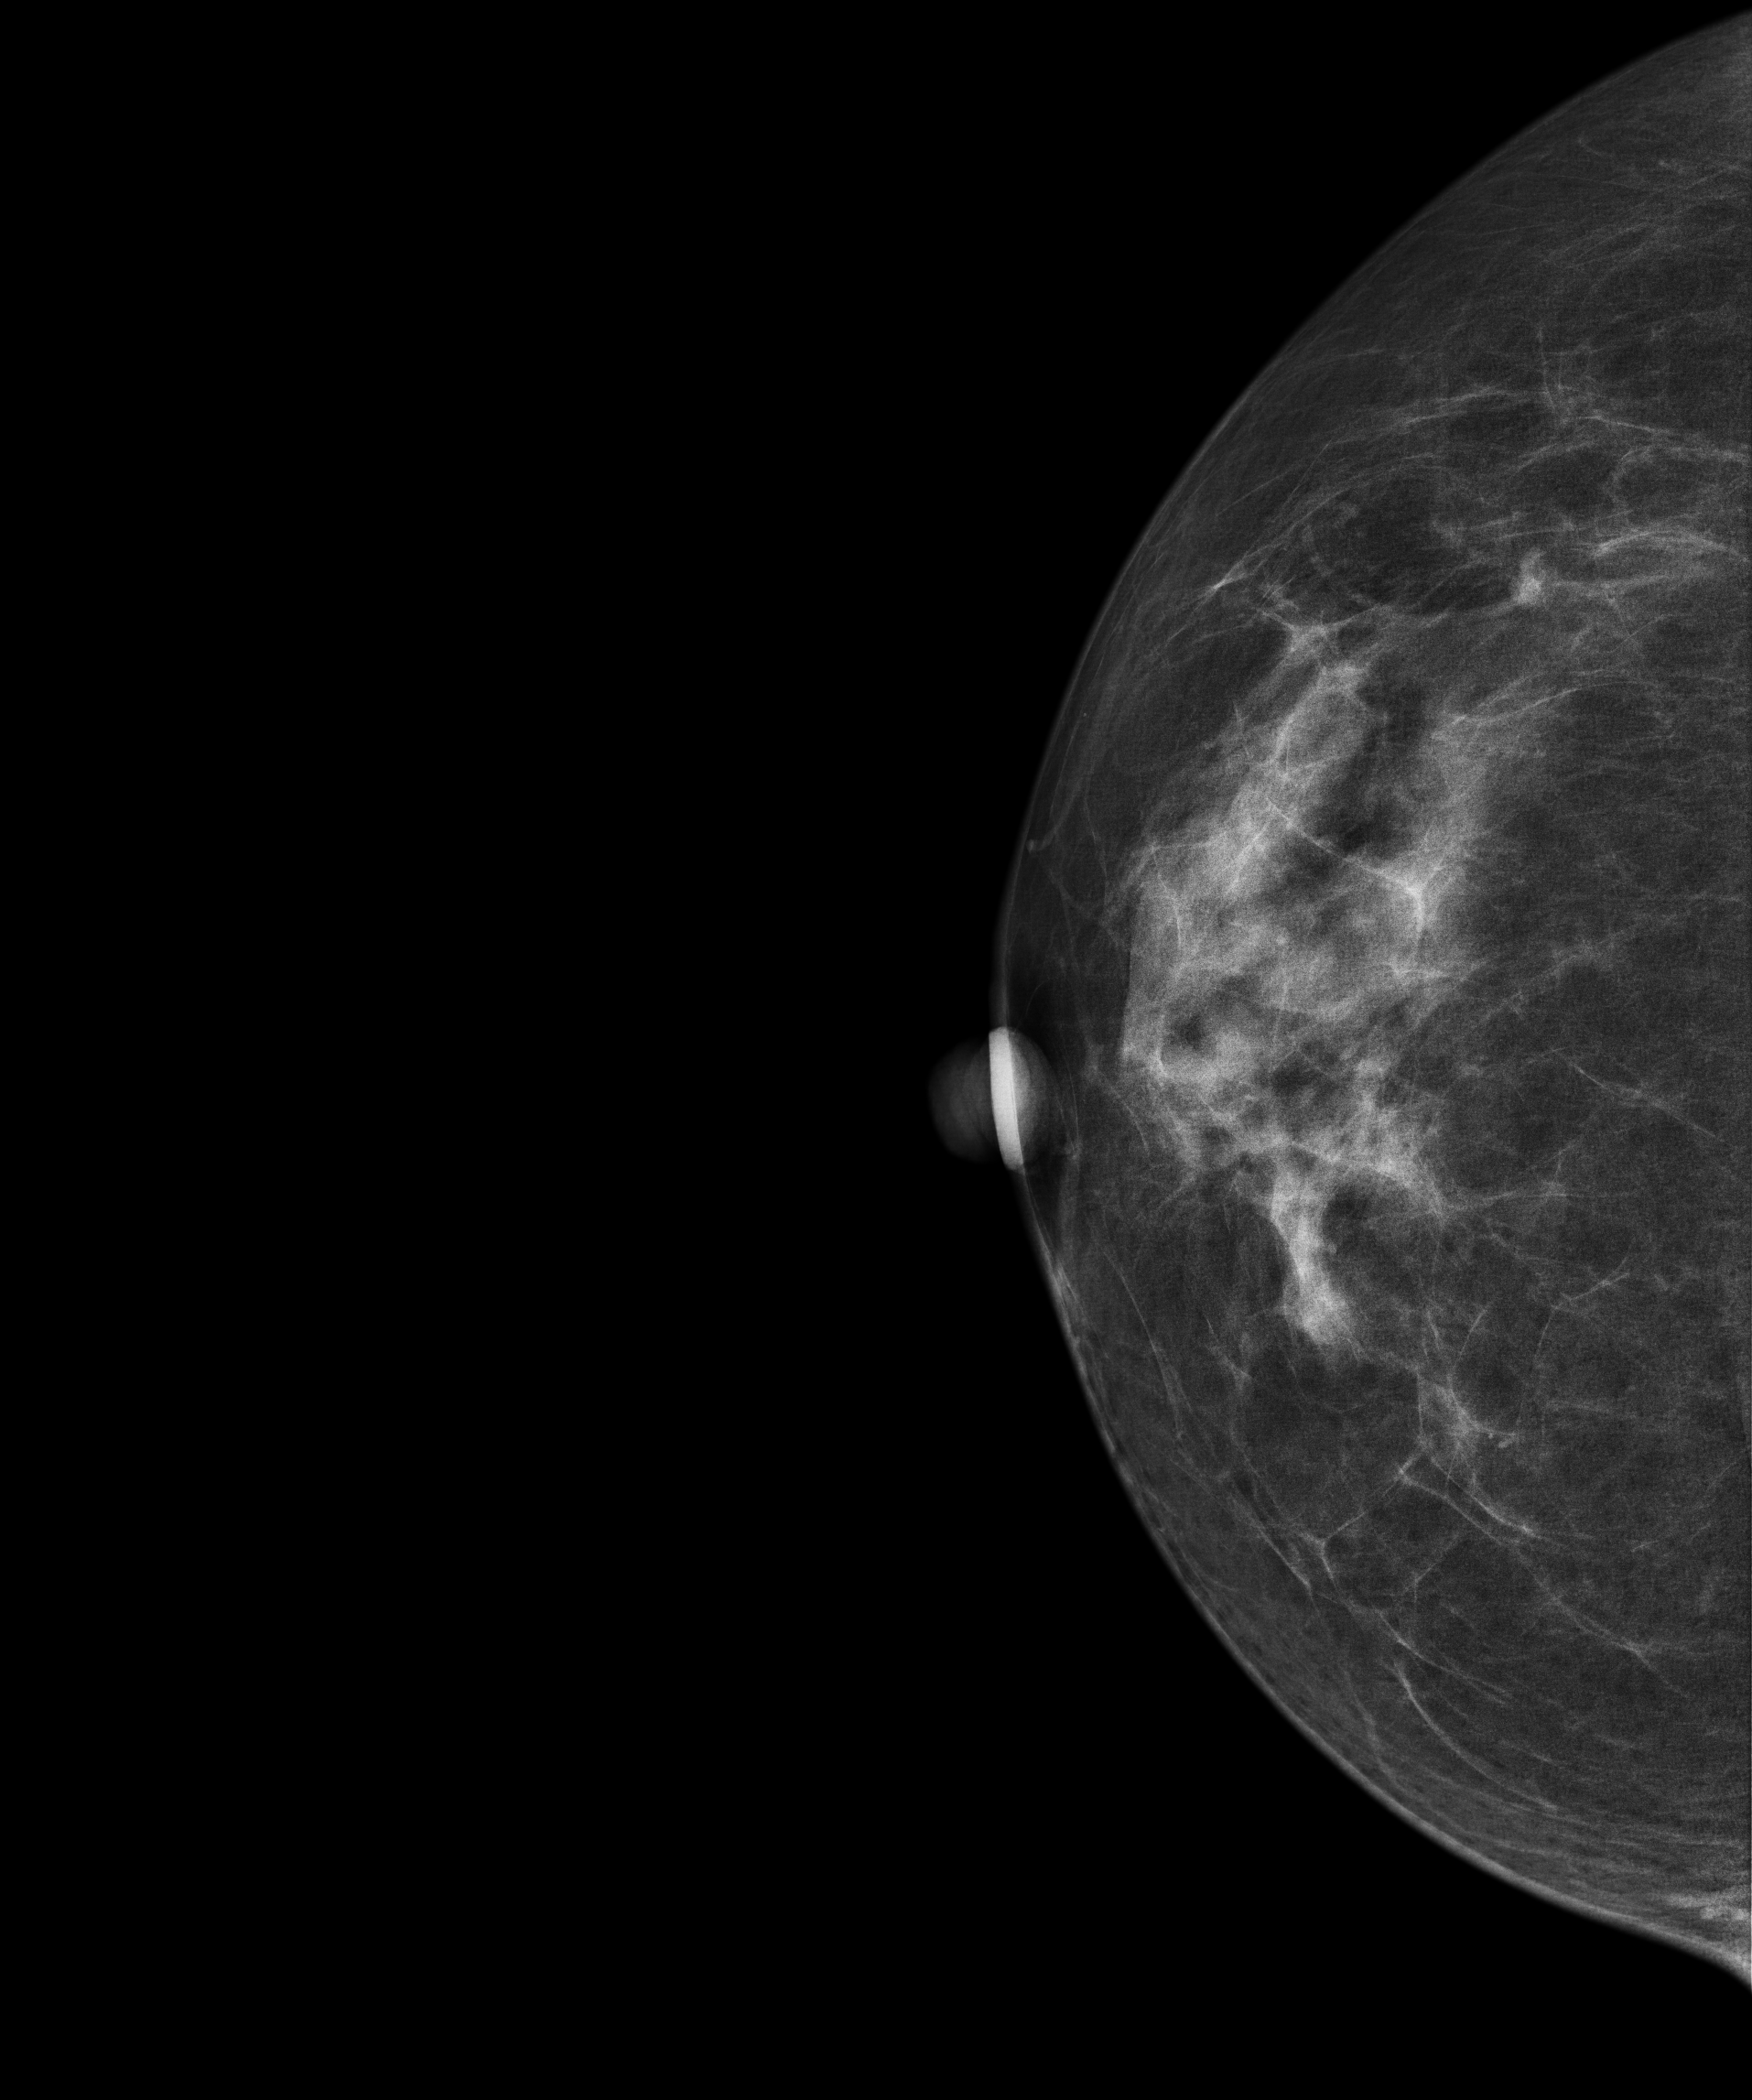
Mammogram — right cranio-caudal. 62-year-old patient.
Contralateral breast — no documented abnormality on this side.